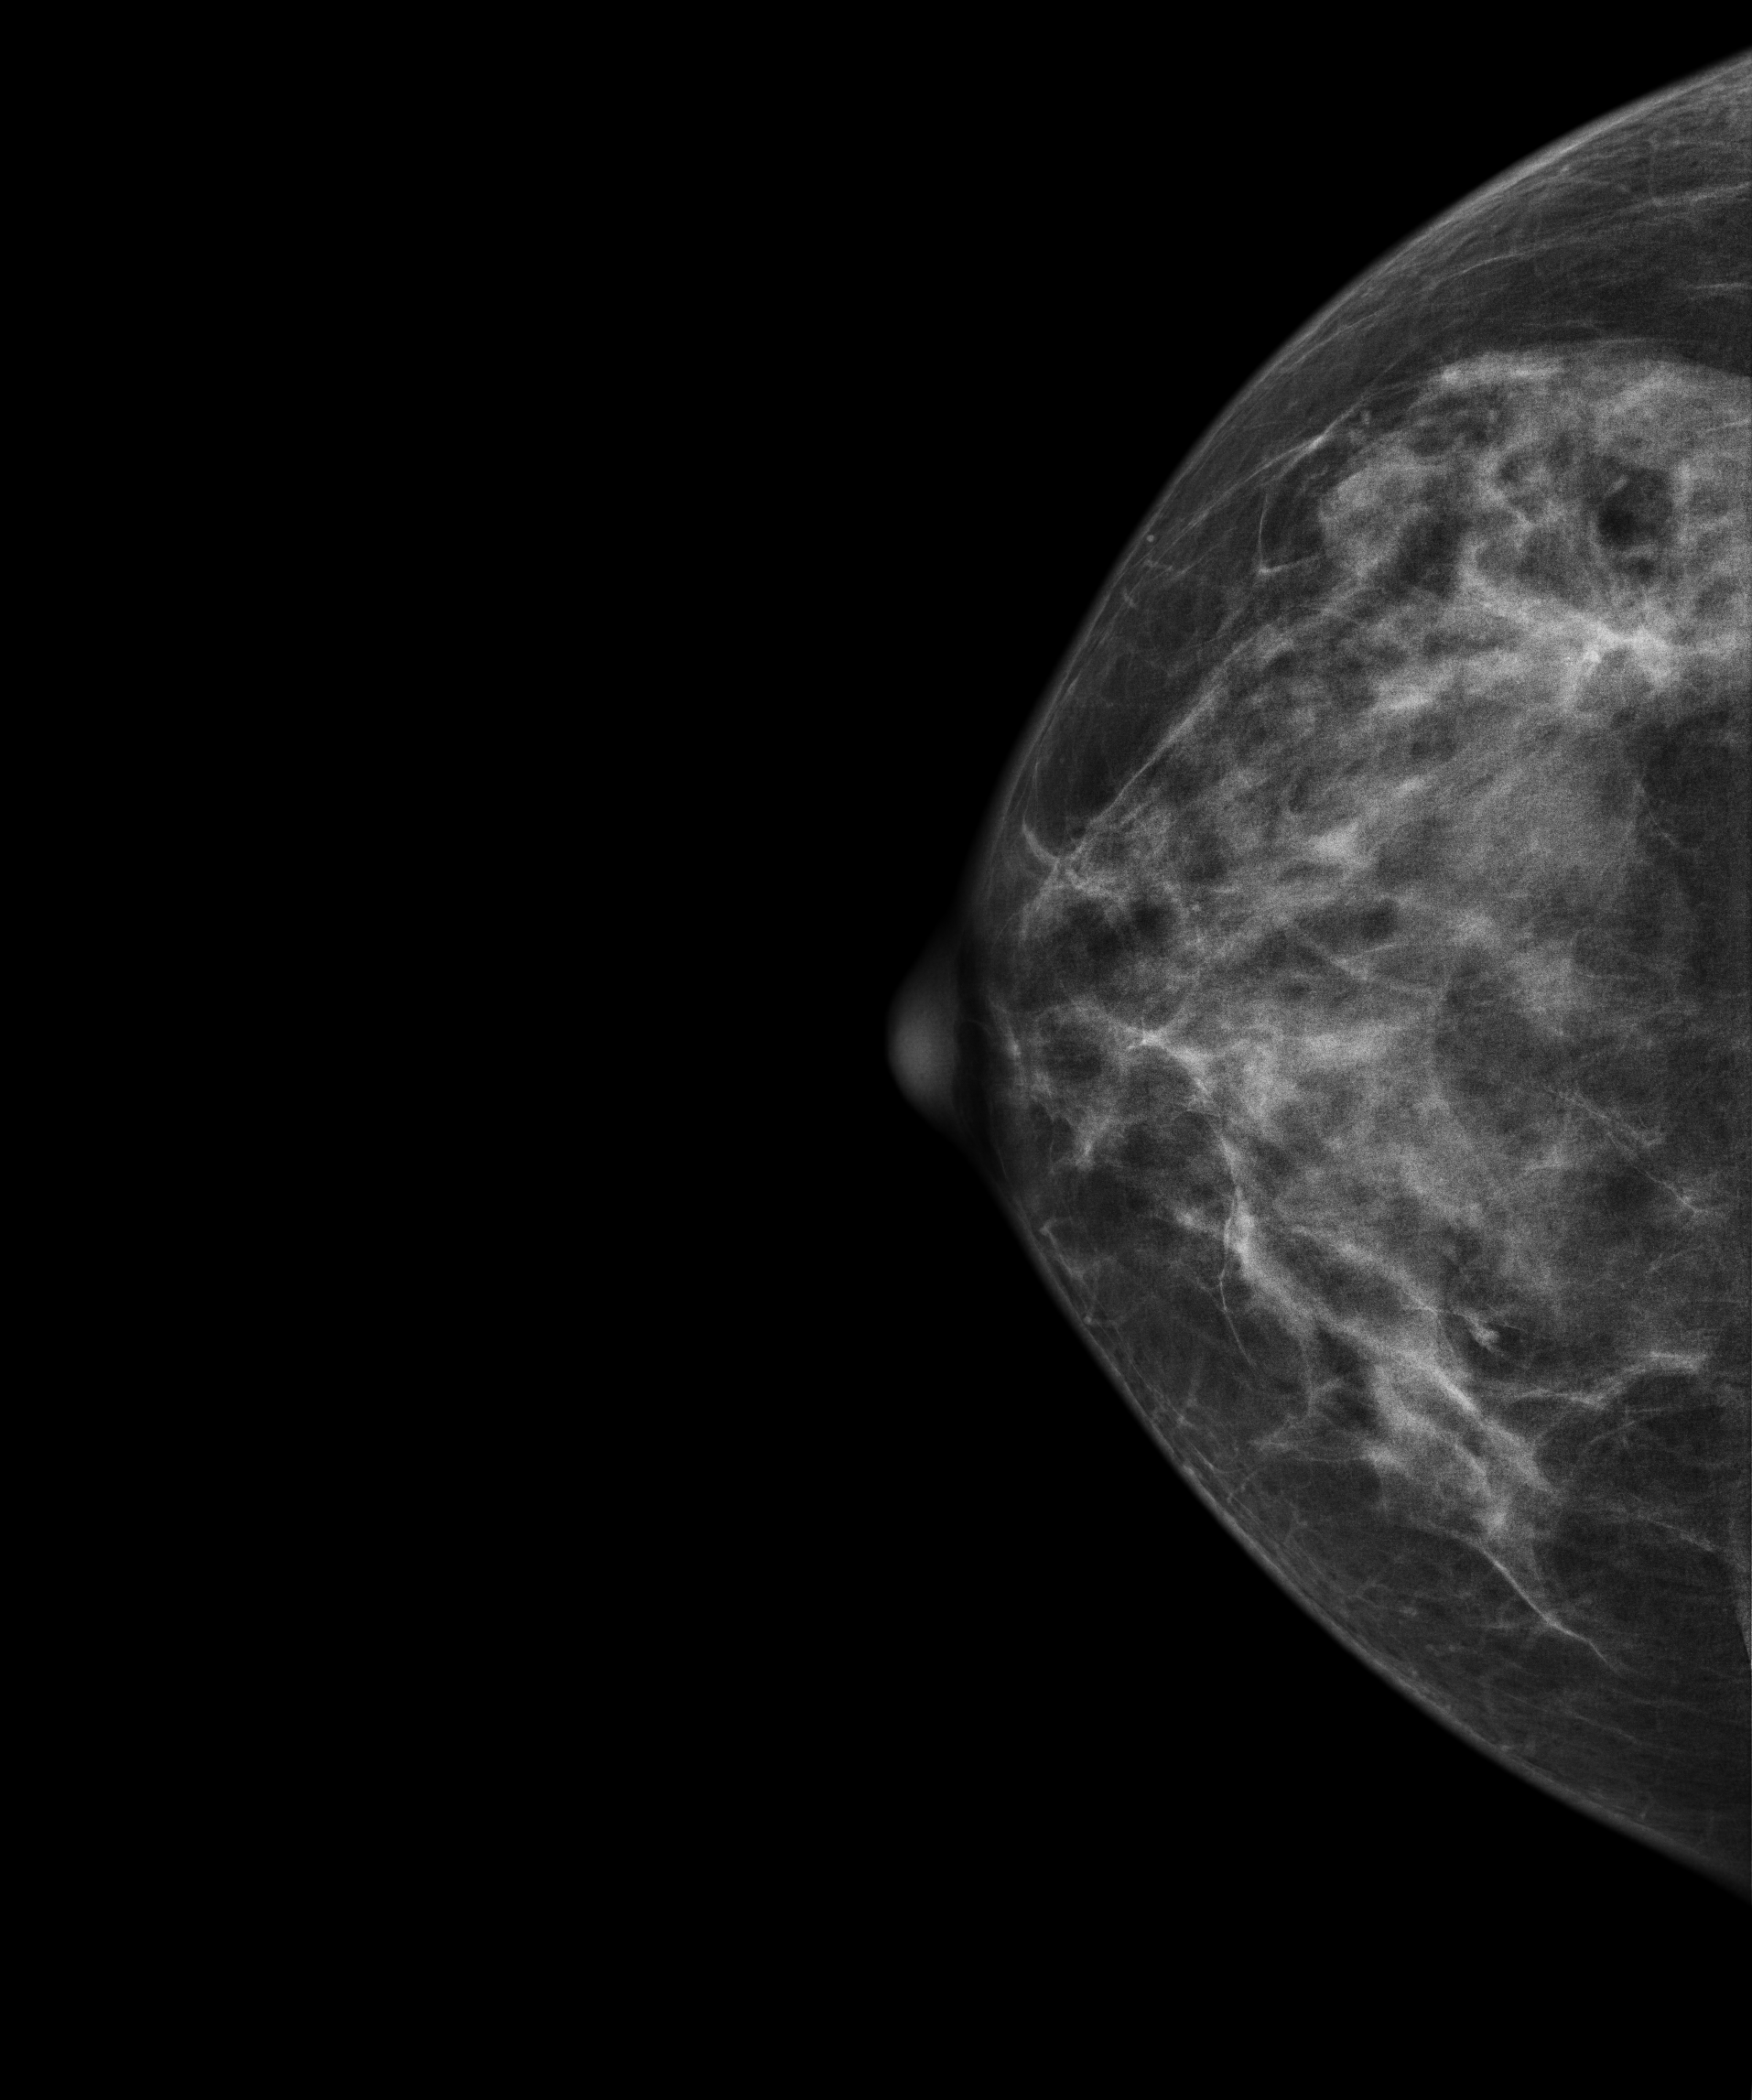
Digital mammography. Right breast, CC projection. Patient age 49.
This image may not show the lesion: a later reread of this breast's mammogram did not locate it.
This breast has a mass, histologically confirmed malignant. Molecular subtype: luminal B.